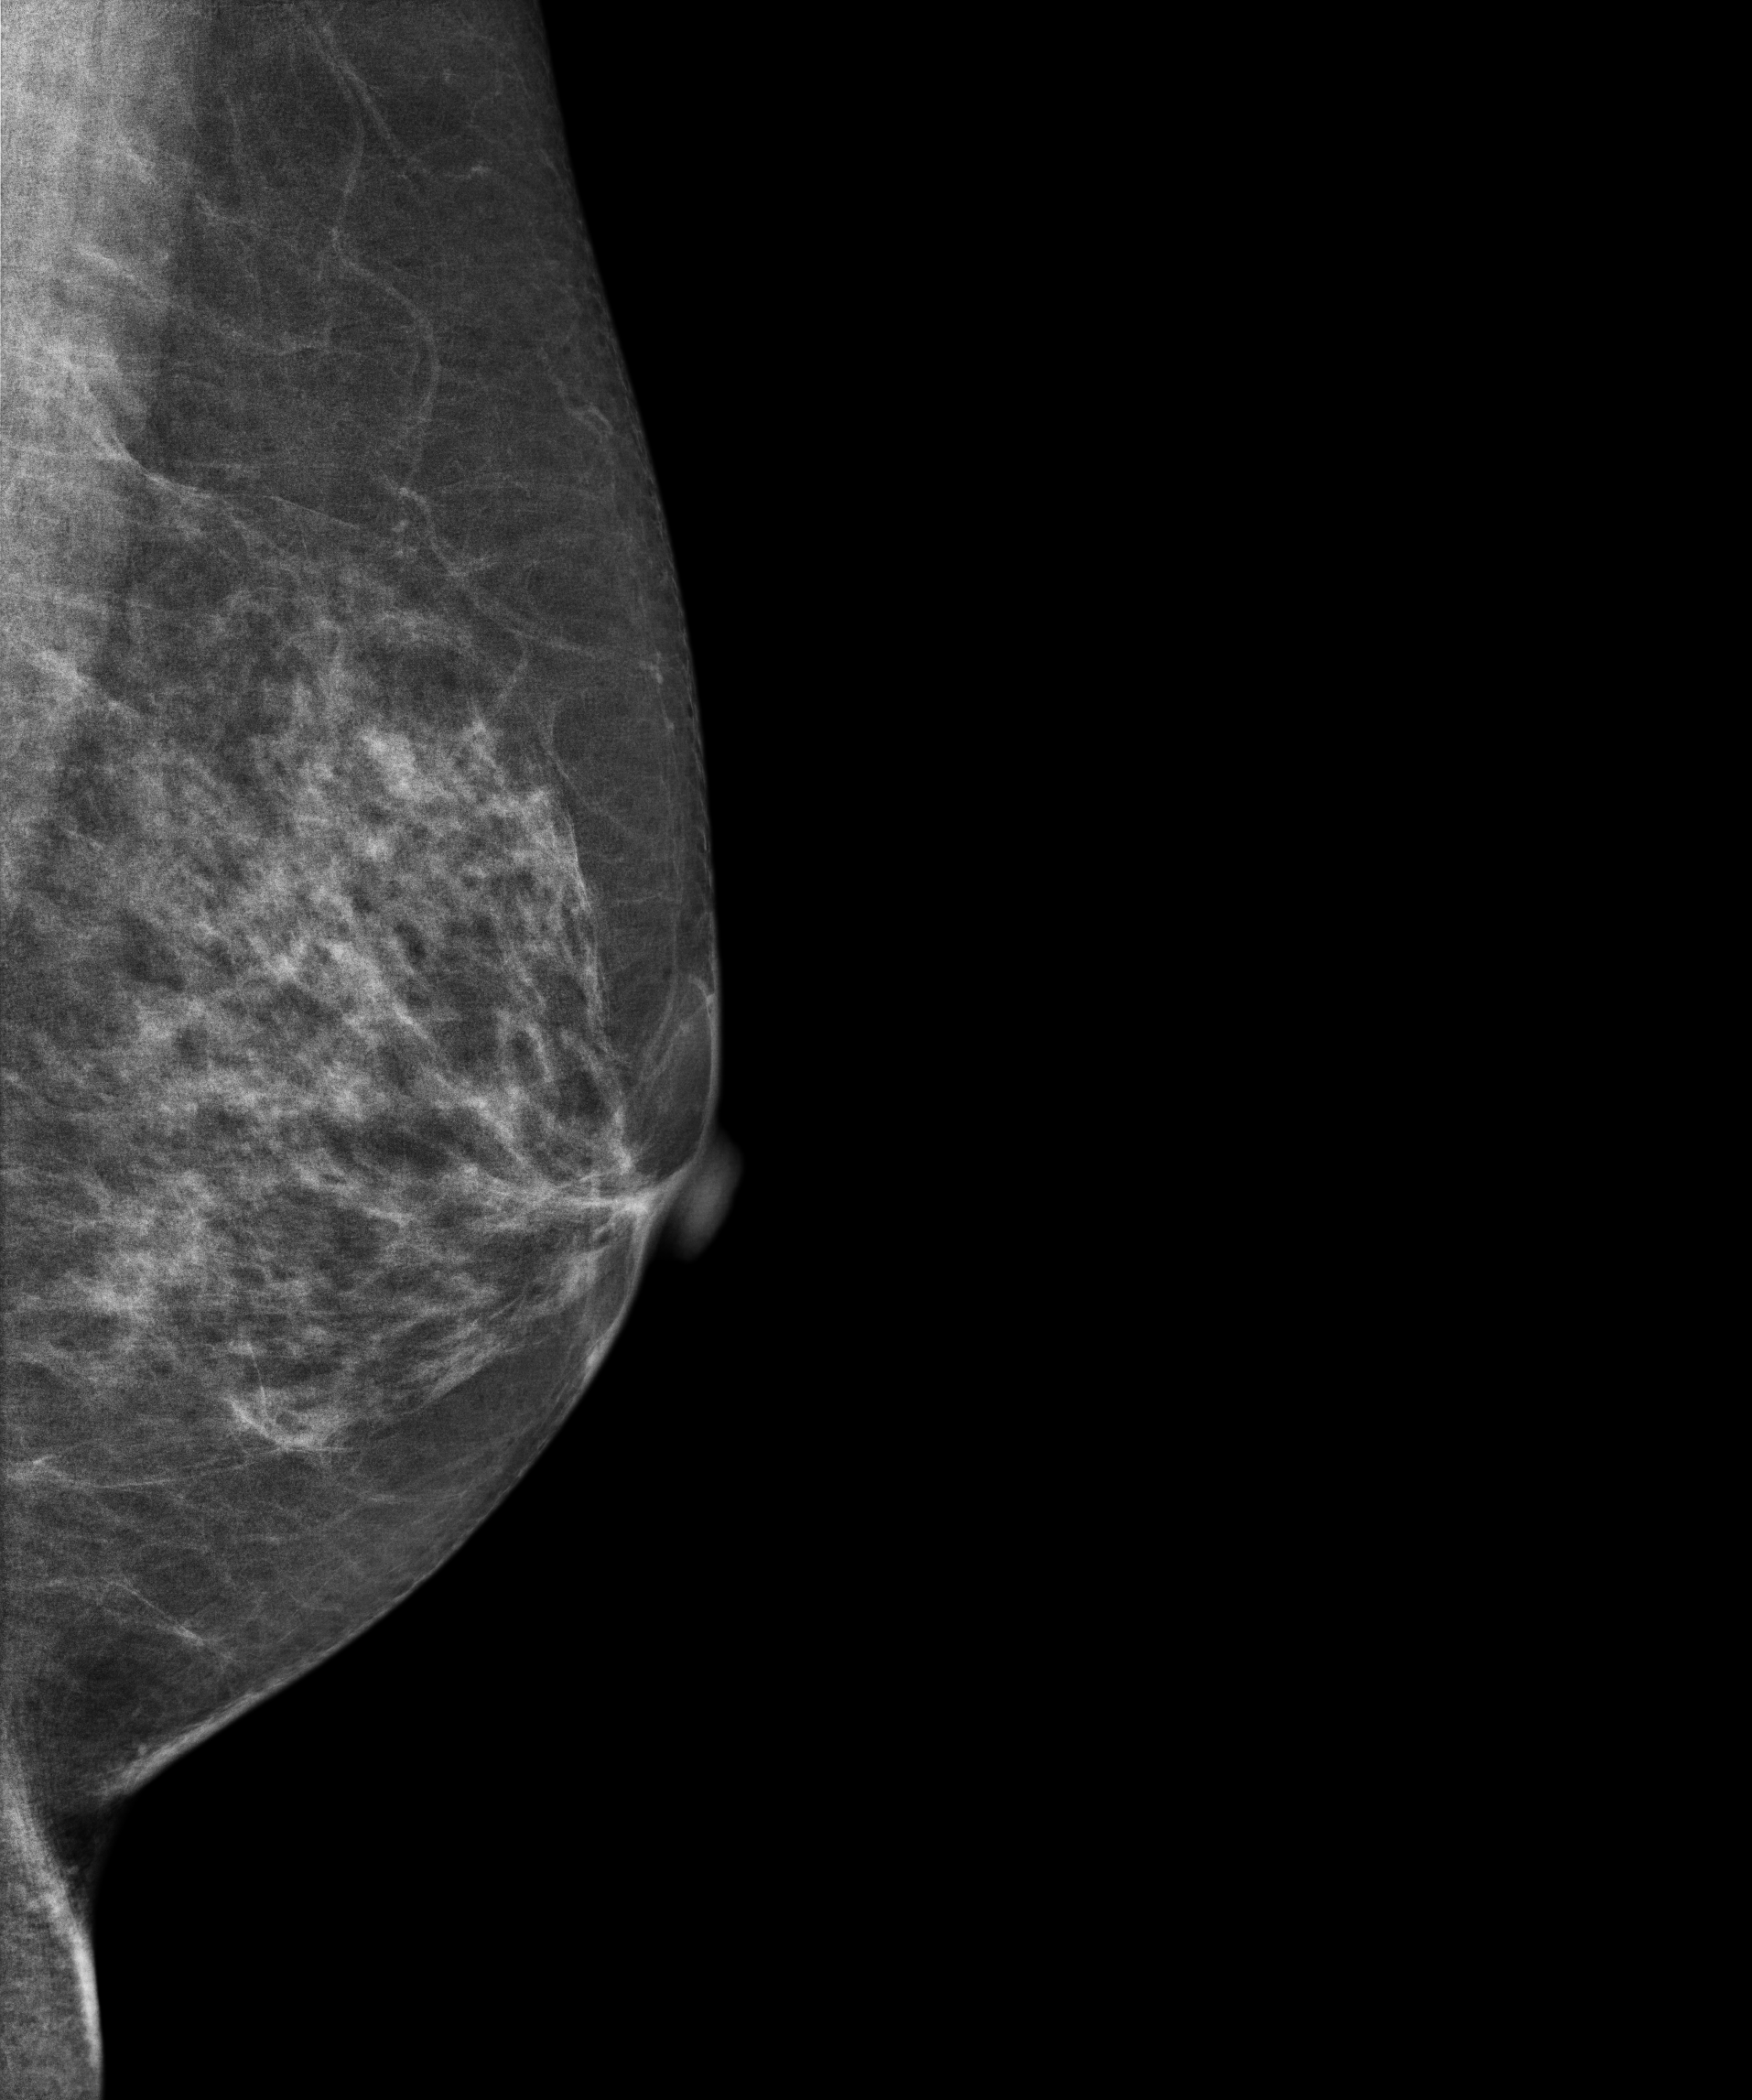
Mammogram — left MLO. 61-year-old patient.
Contralateral breast — no documented abnormality on this side.